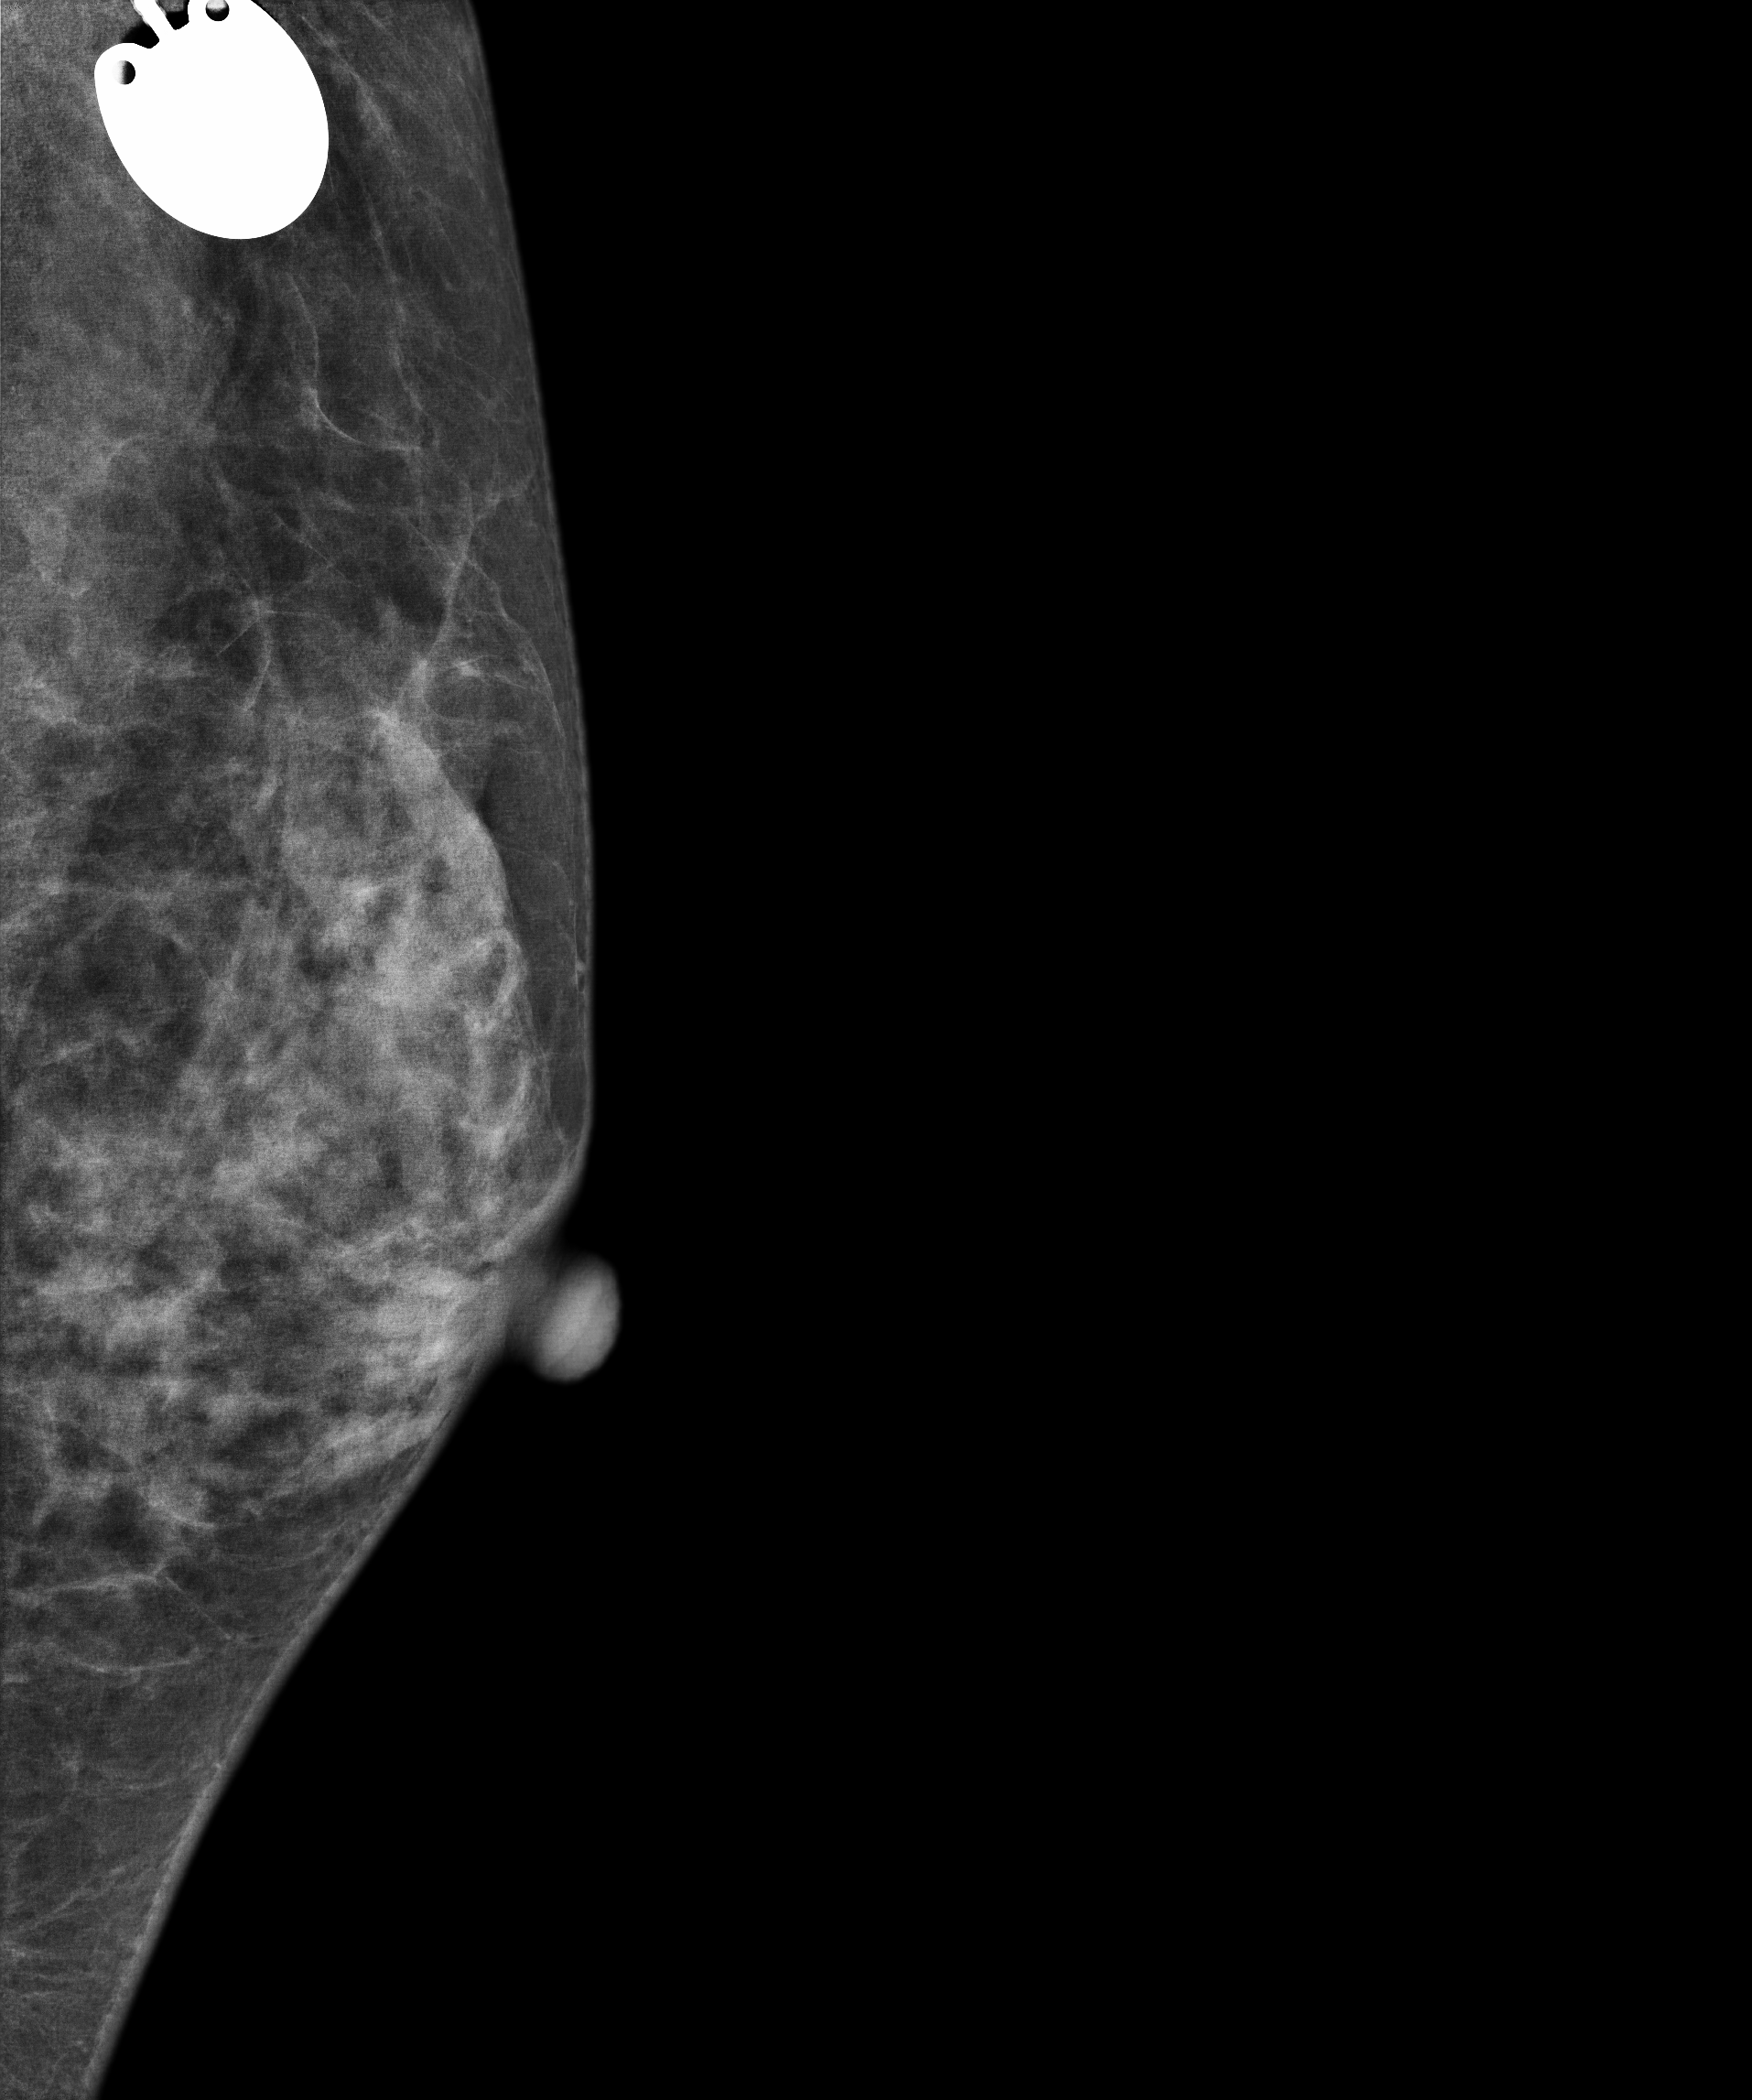
Mammogram, left breast, medio-lateral oblique view. 30-year-old patient.
Contralateral breast — no documented abnormality on this side.